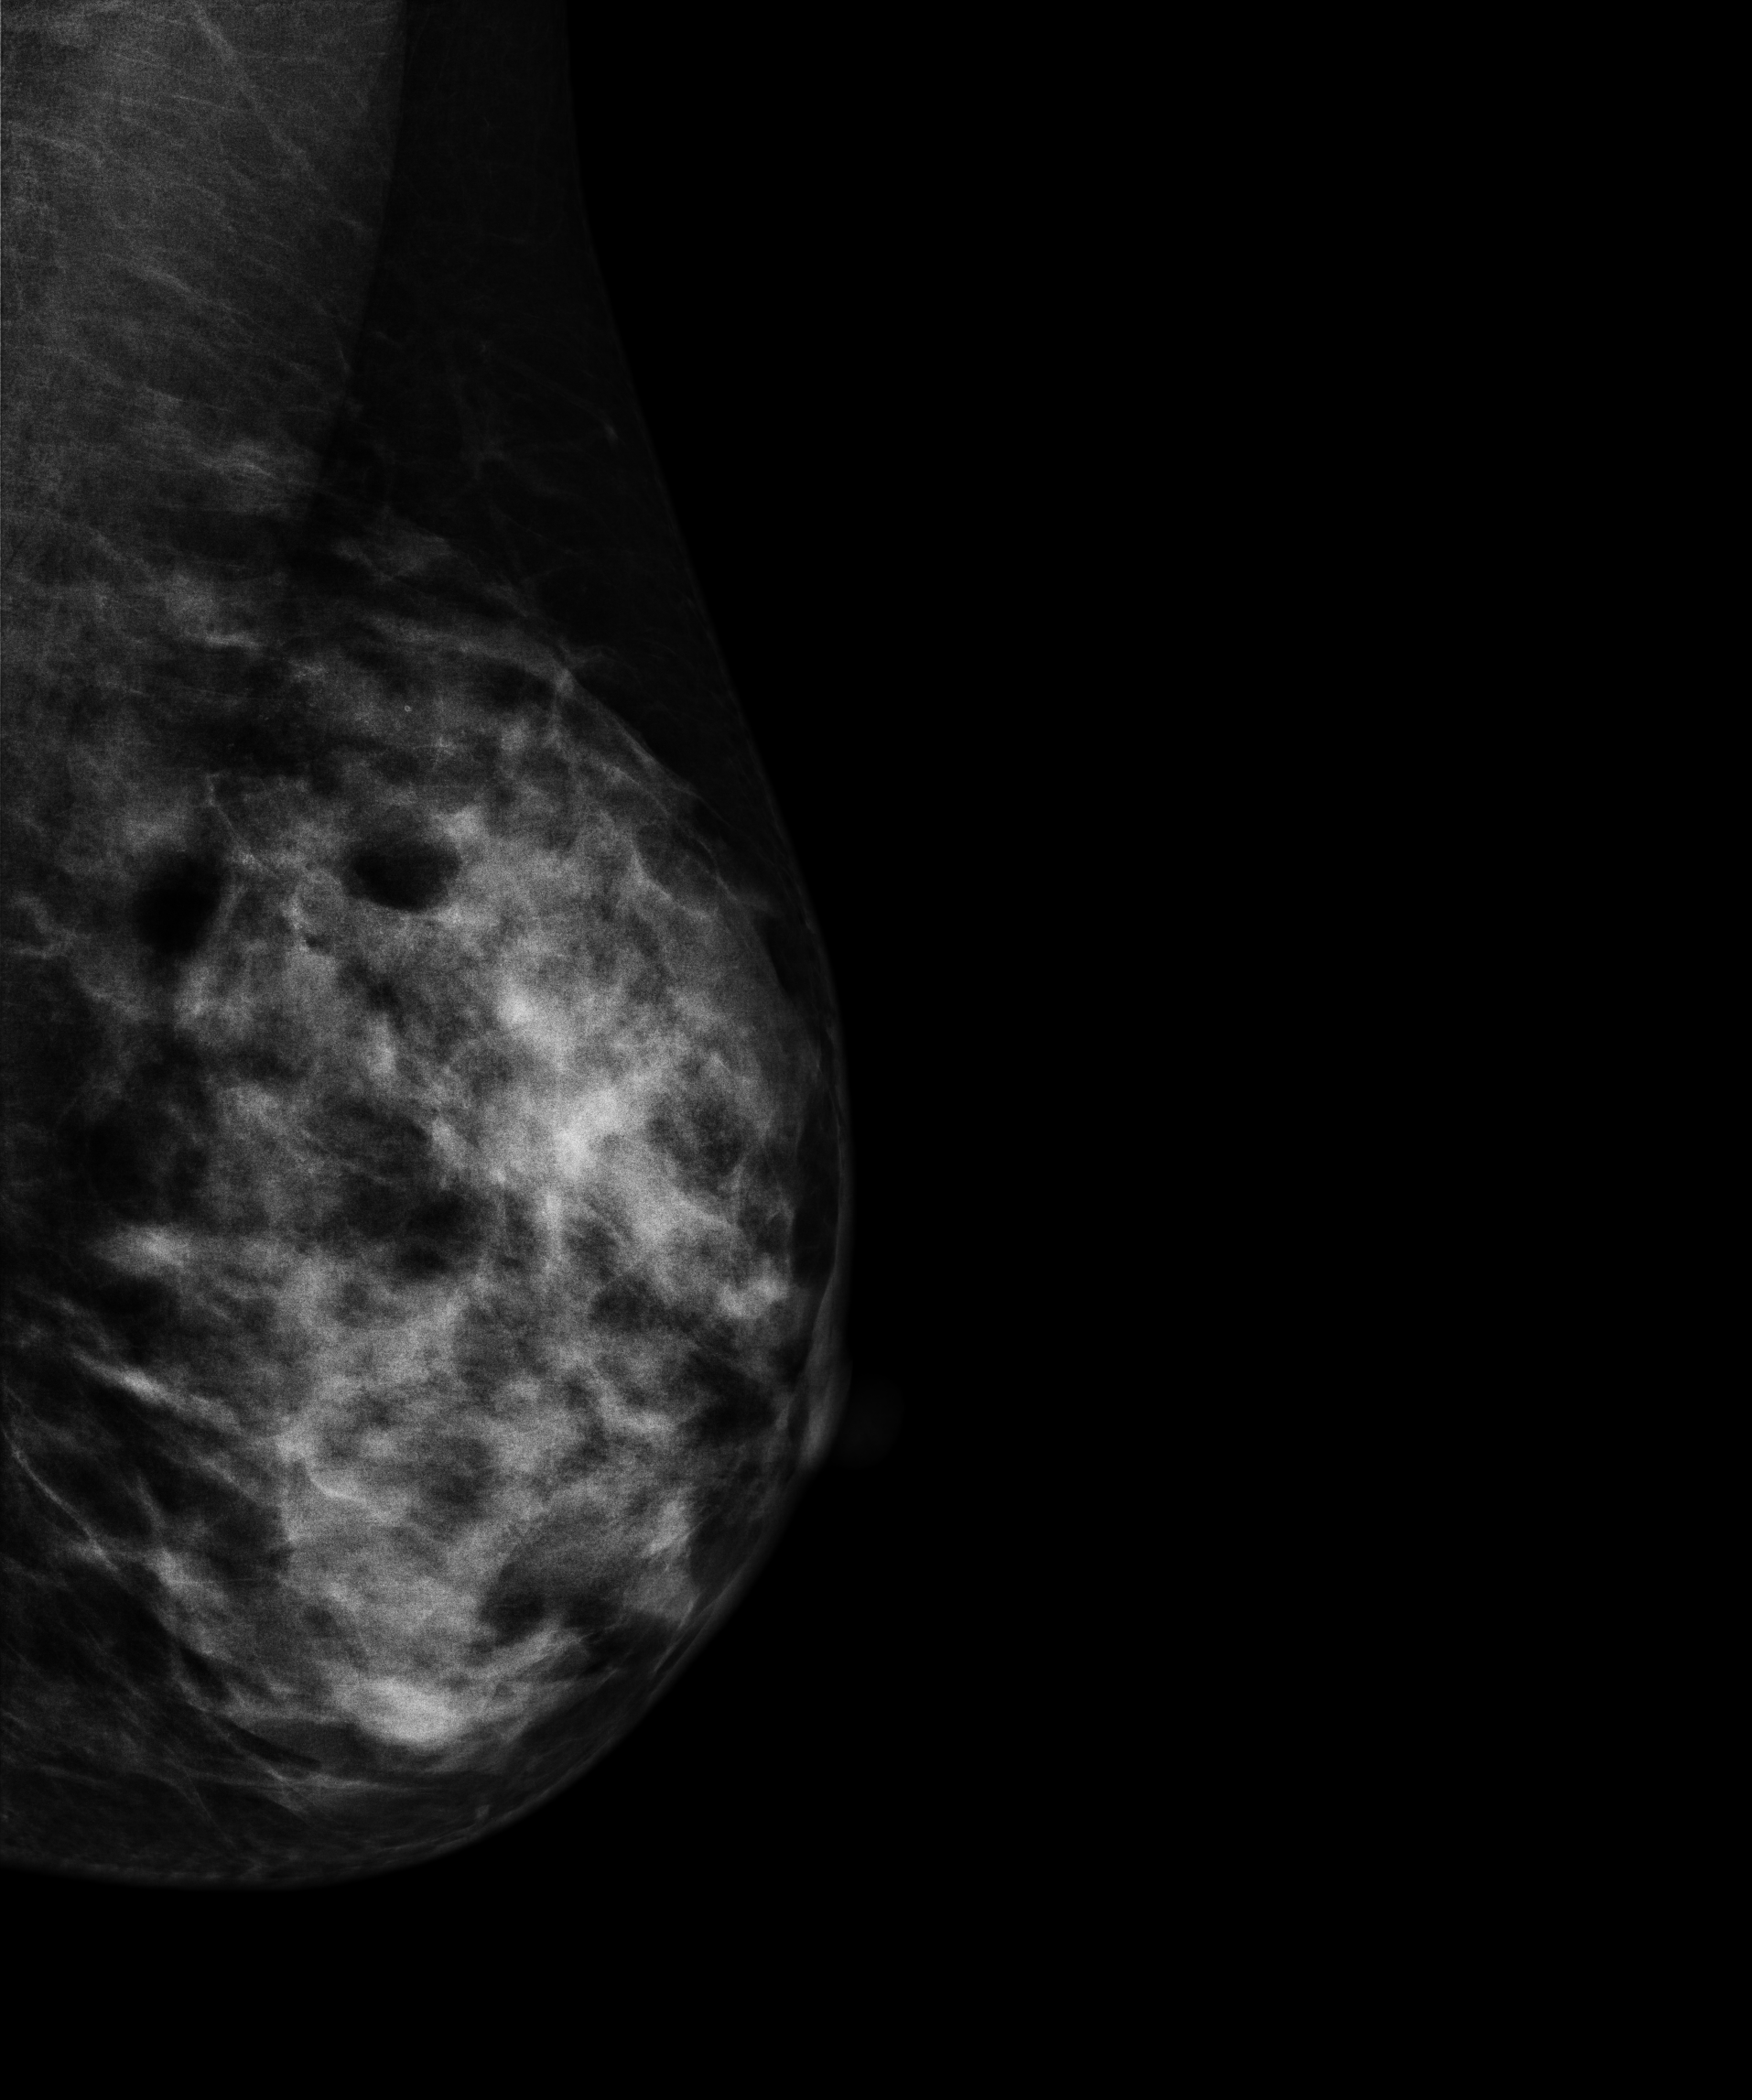
Digital mammography. Left breast, medio-lateral oblique projection. 43-year-old patient.
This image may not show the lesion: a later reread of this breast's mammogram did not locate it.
This breast has a mass, pathology-confirmed malignant.